Left-breast mammogram, cranio-caudal. 50-year-old patient.
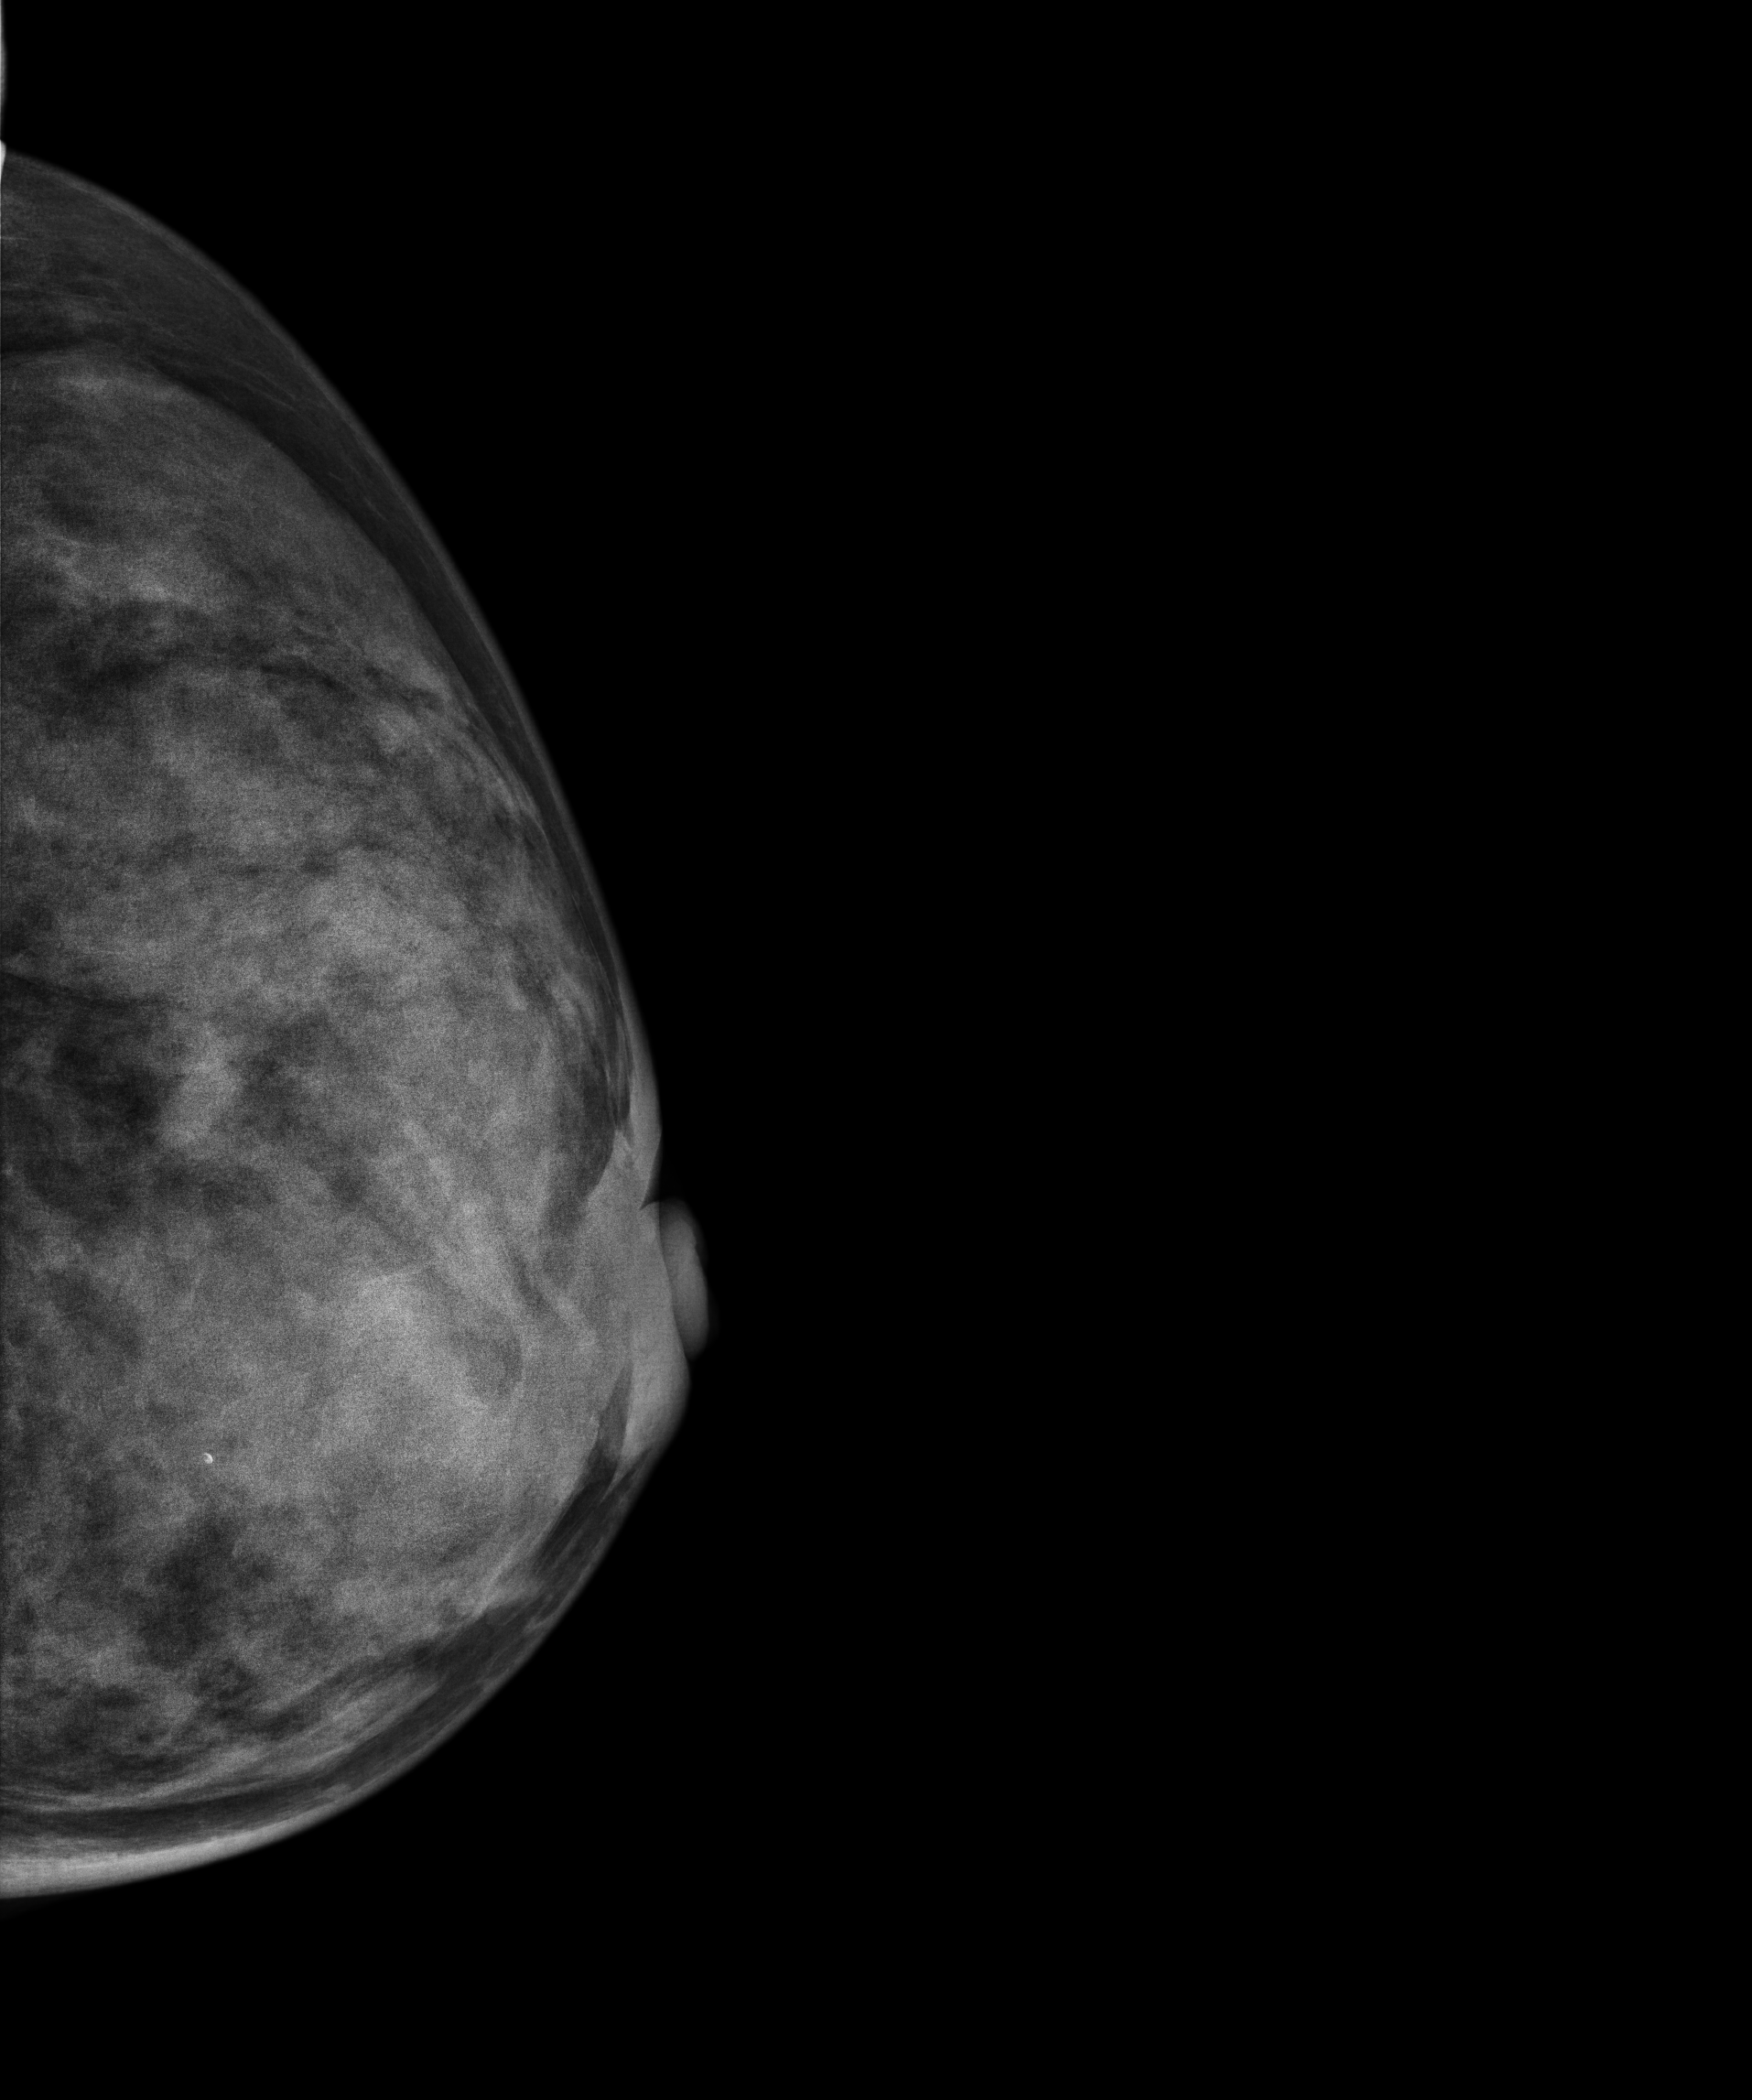
This breast has a mass, biopsy-proven malignant.